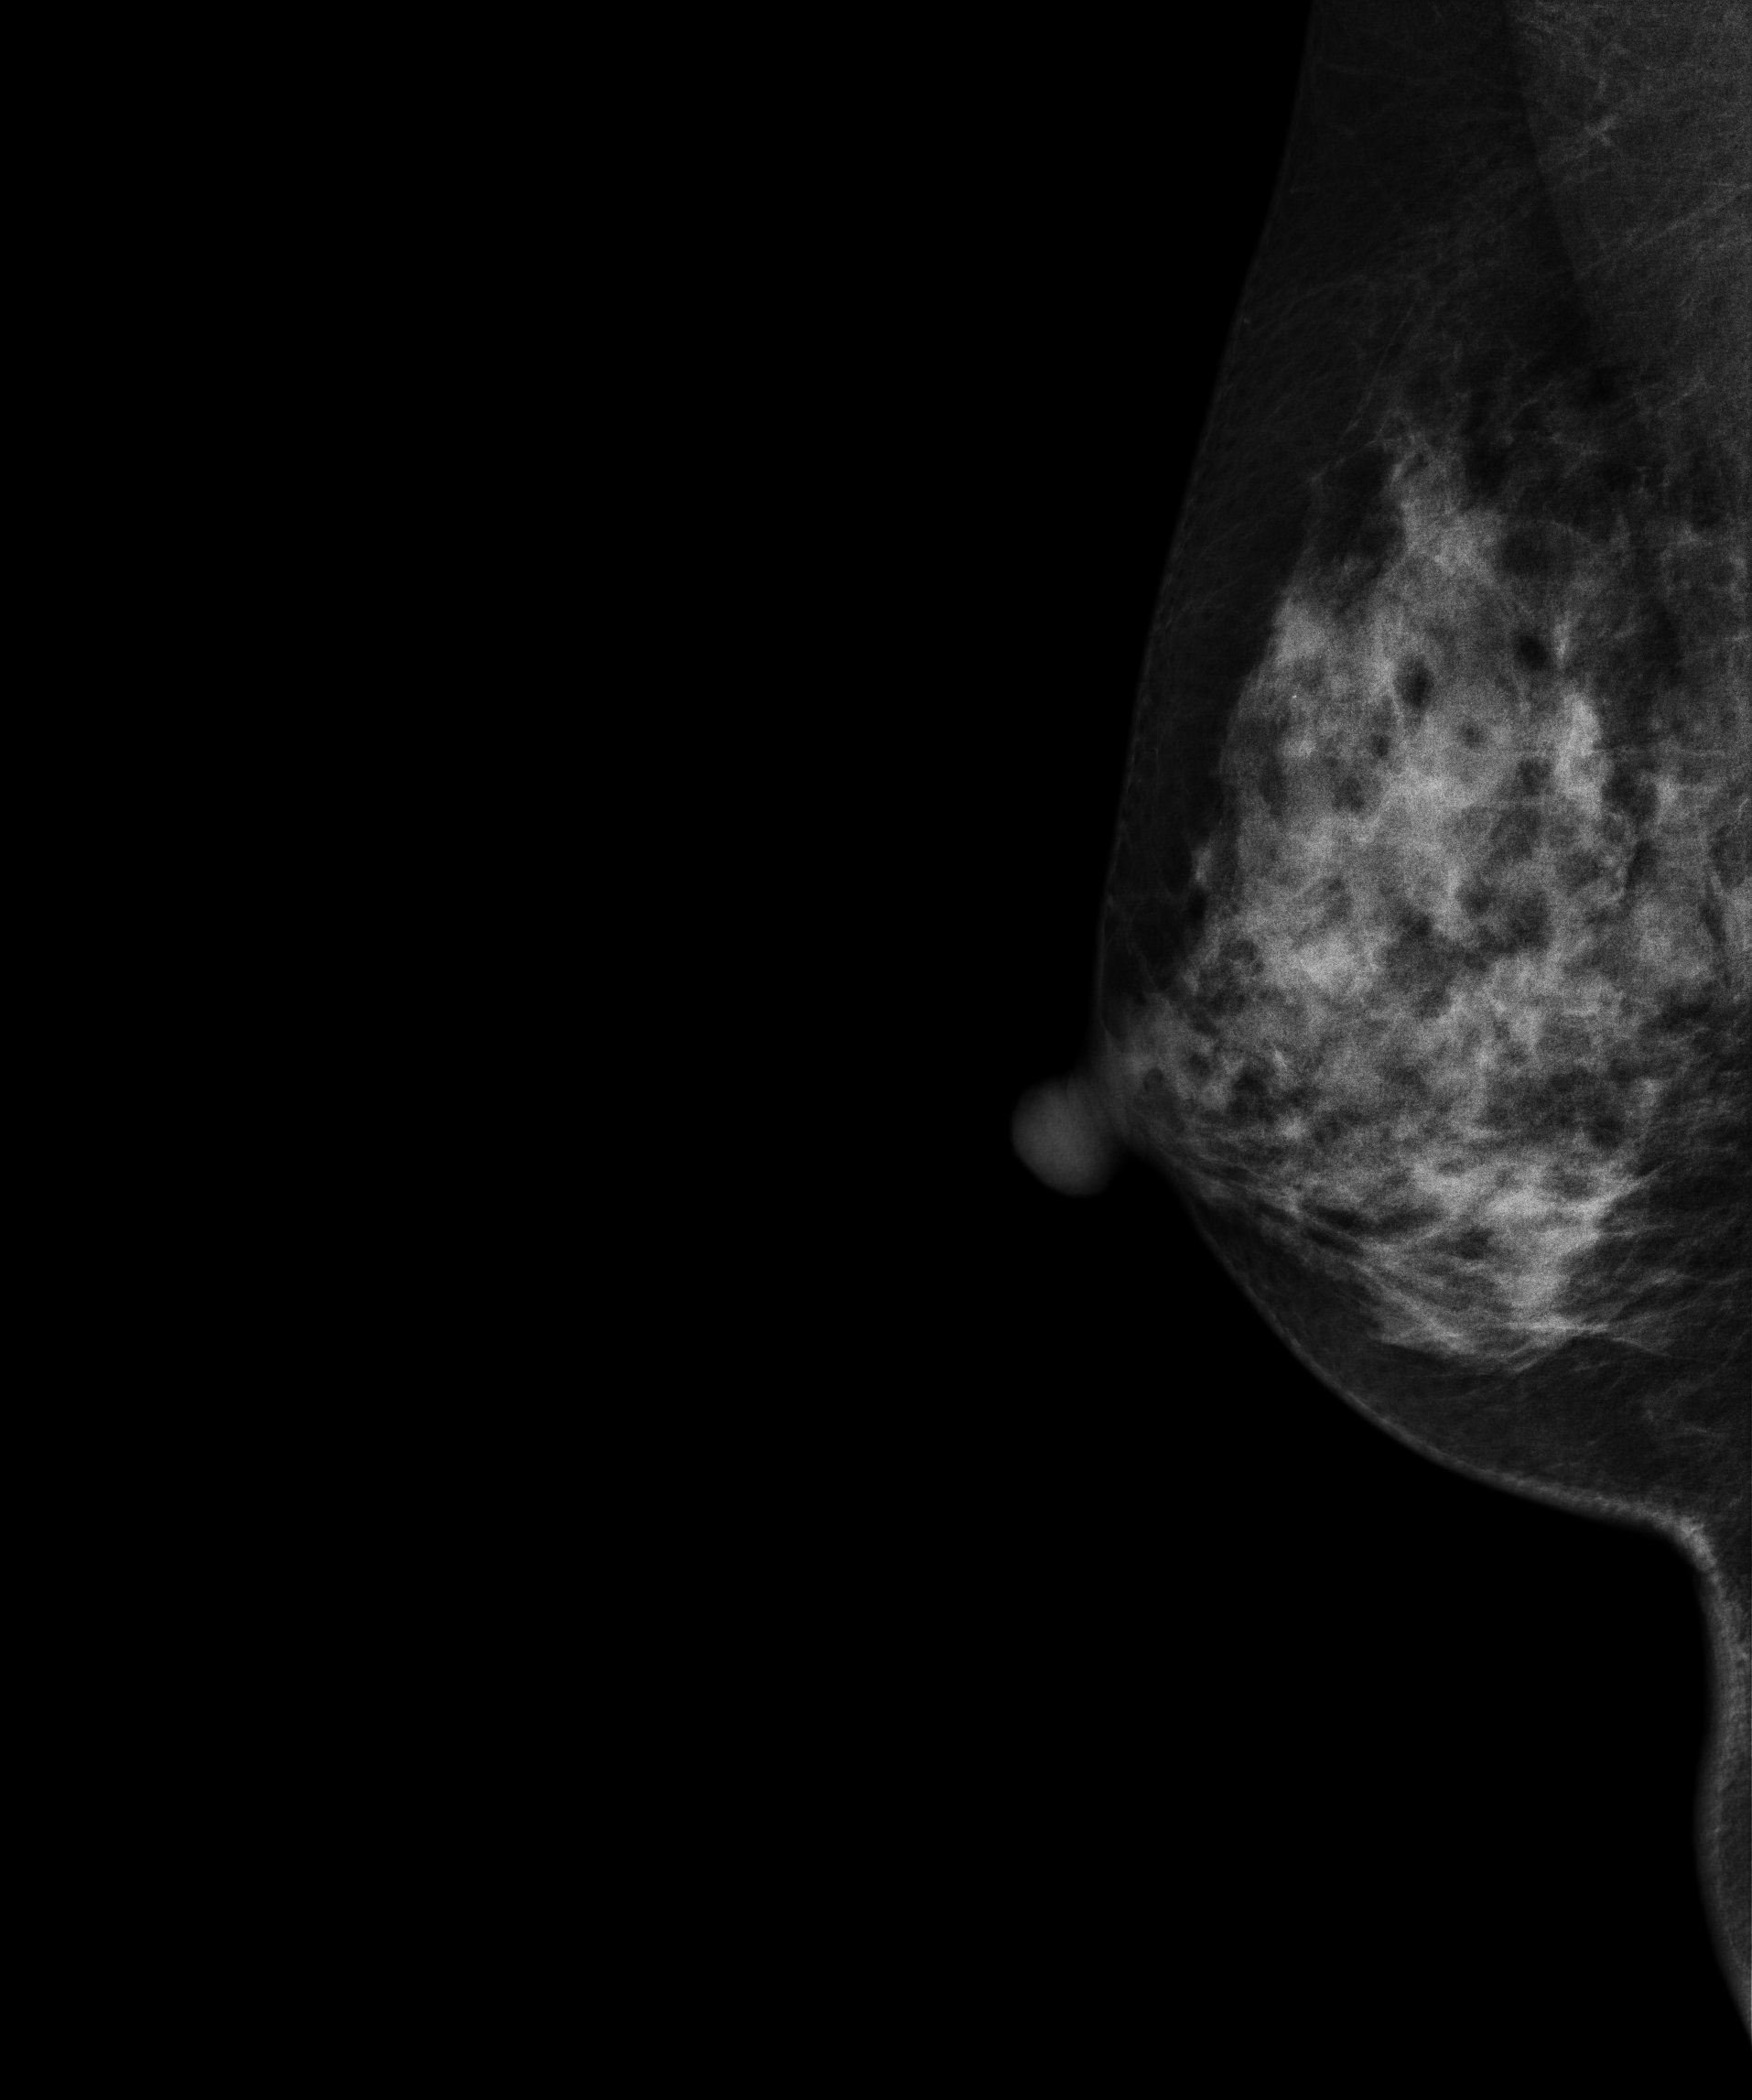
Digital mammography. Right breast, MLO projection. Patient age 53.
This breast has a mass, biopsy-confirmed malignant.